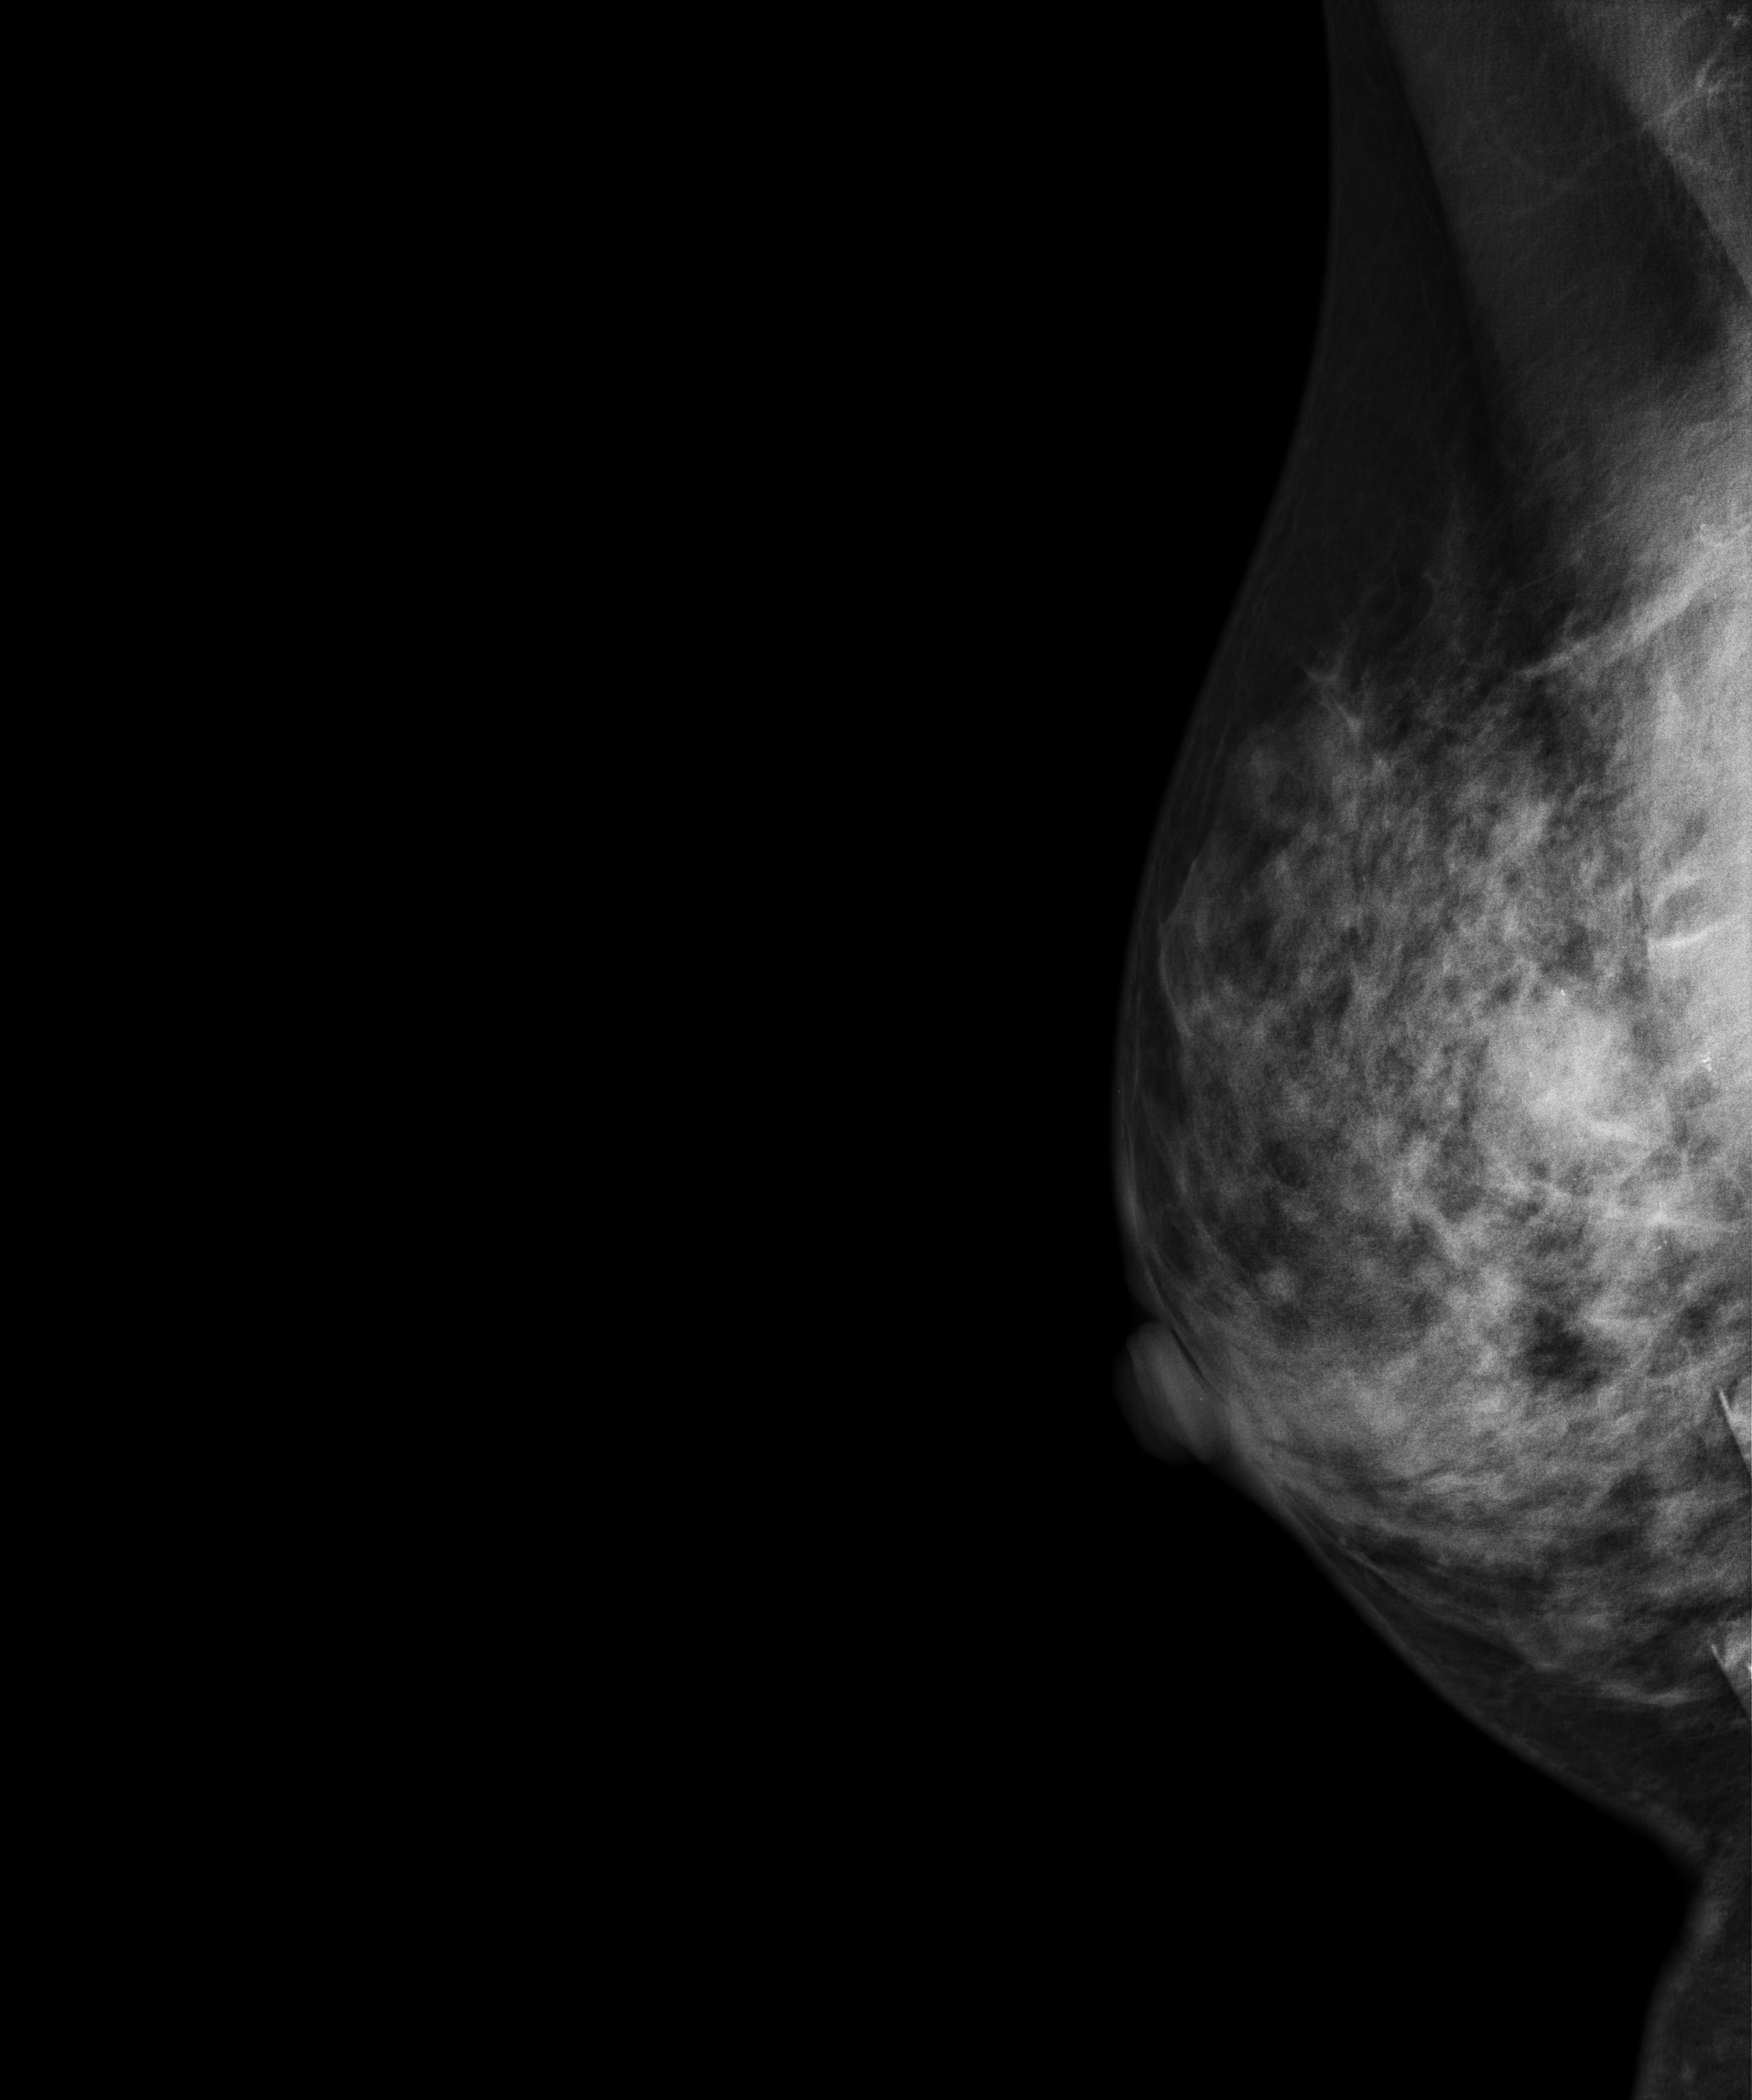
Medio-lateral oblique mammogram of the right breast. 53-year-old patient.
This breast has a mass and calcifications, biopsy-confirmed malignant. Molecular subtype: HER2-enriched.